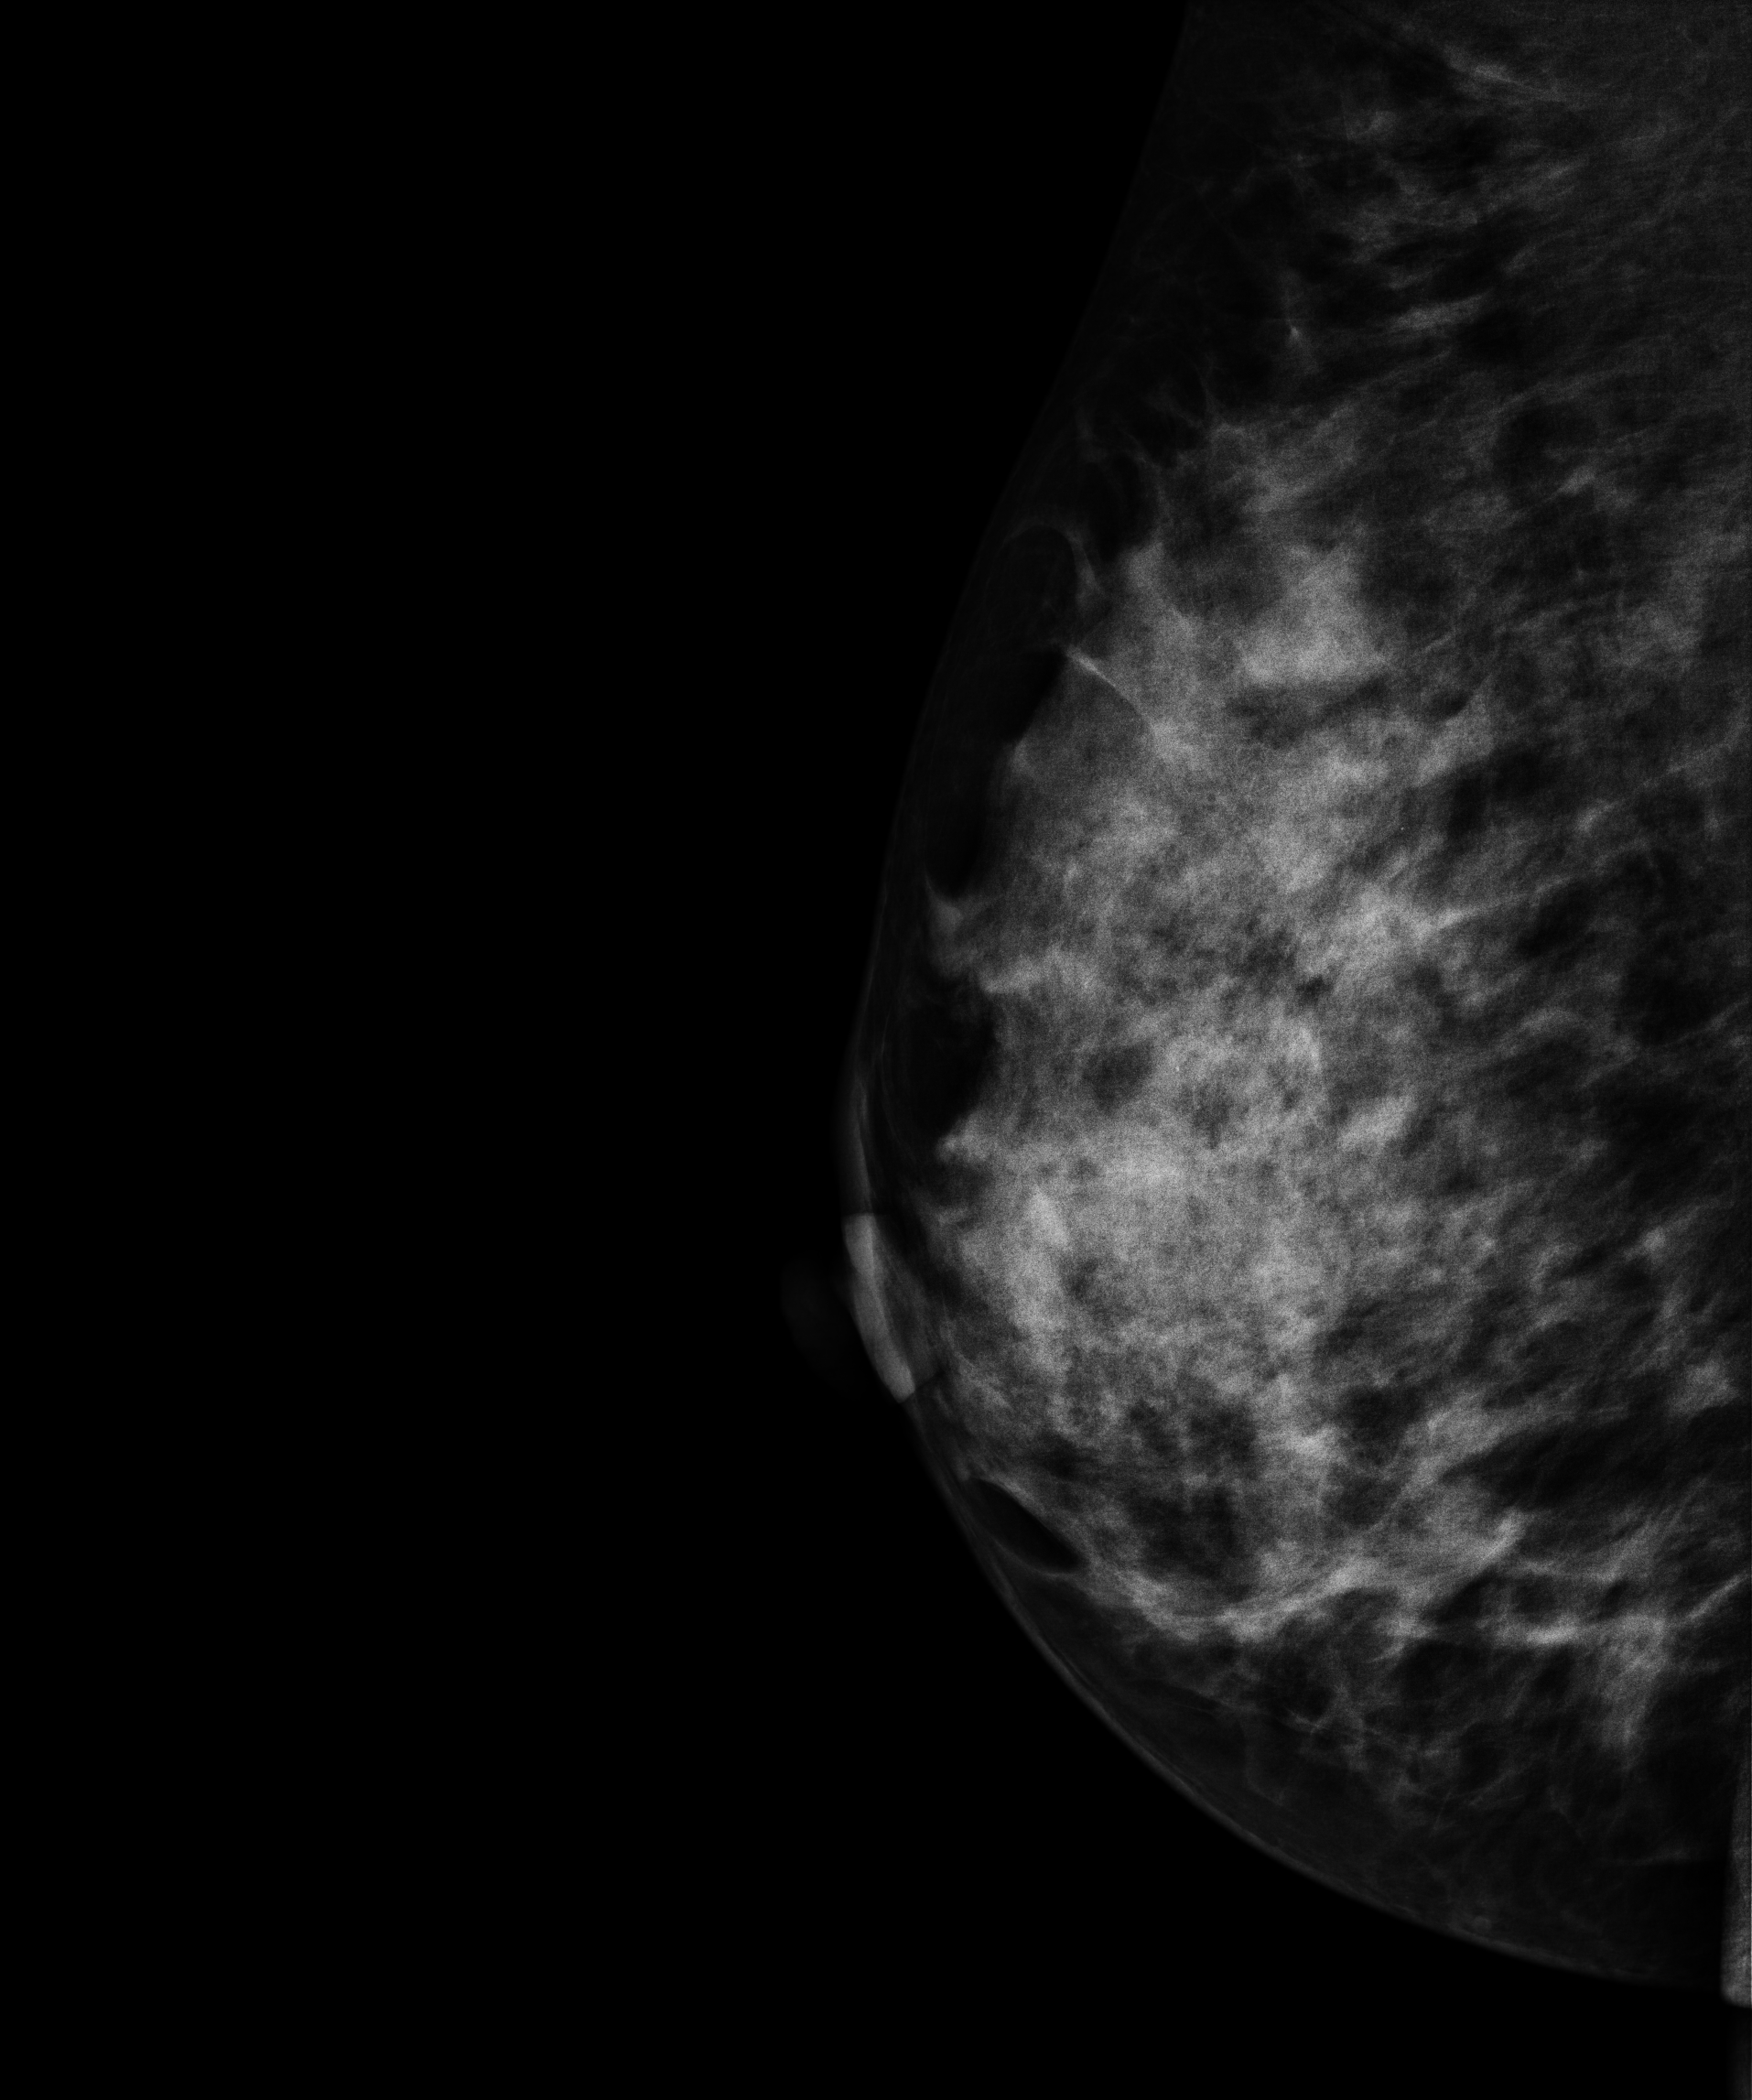
Digital mammography. Right breast, MLO projection. 48 y/o patient.
Contralateral breast — no documented abnormality on this side.